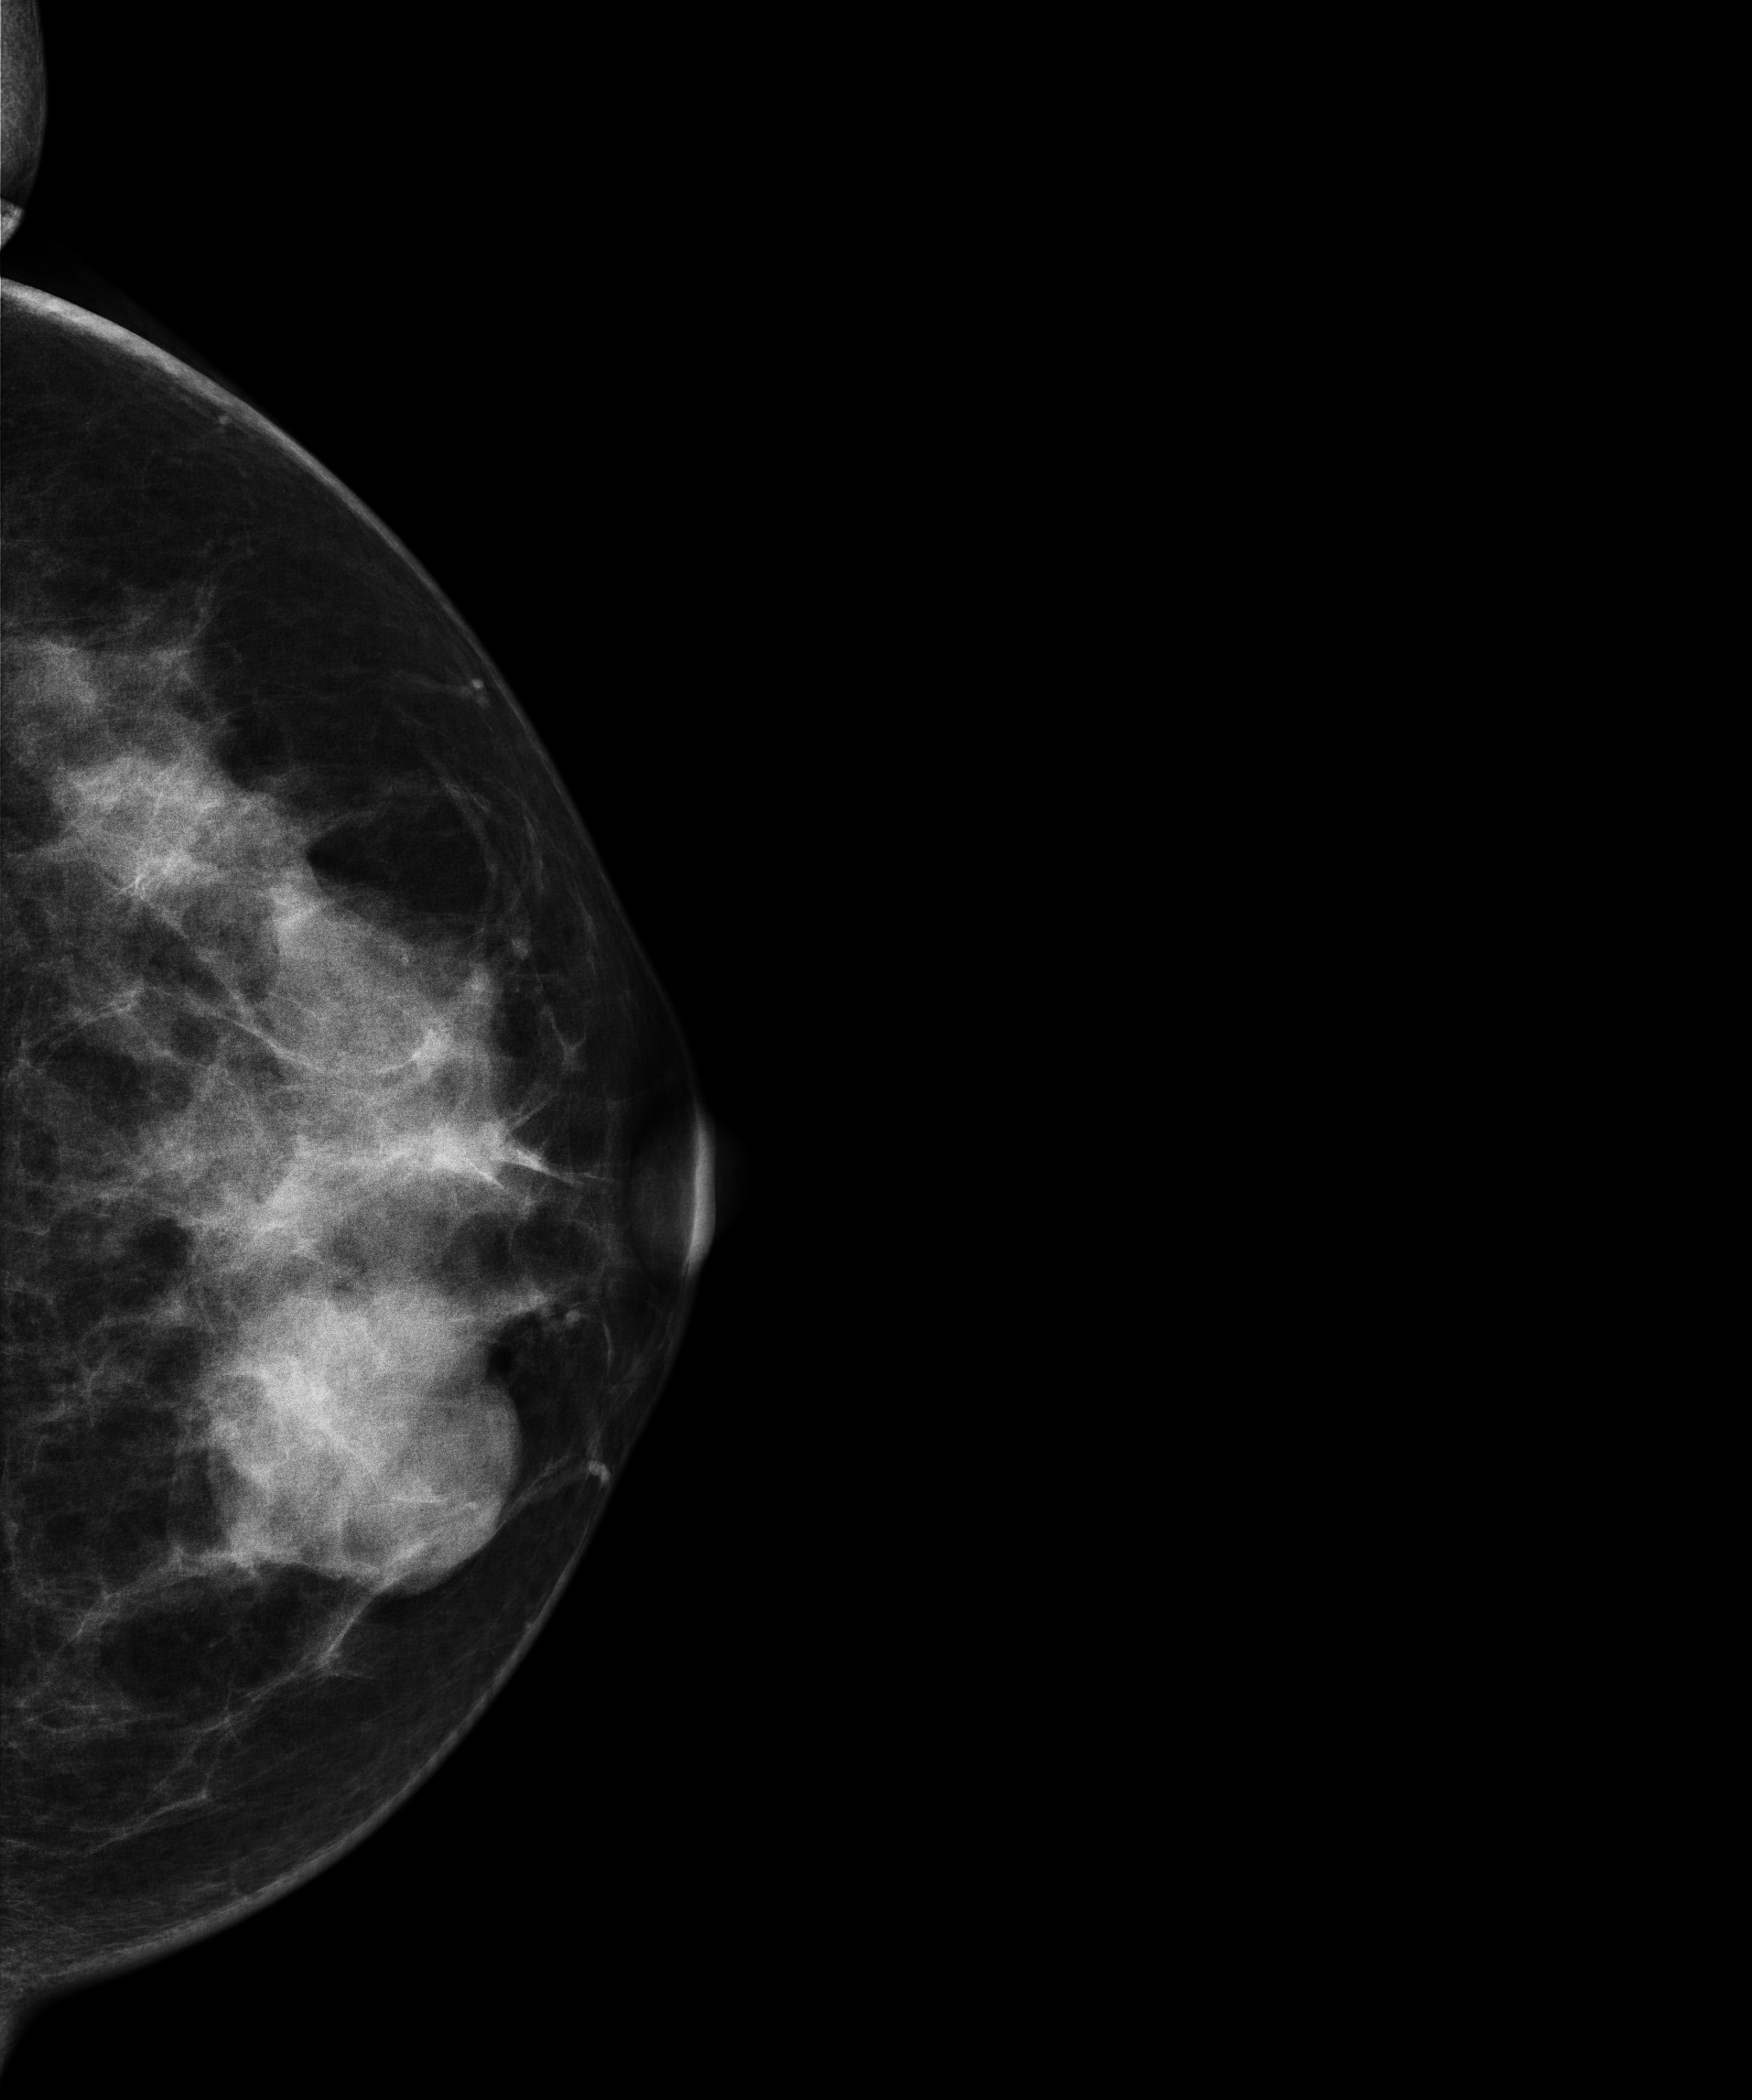
Mammogram, right breast, cranio-caudal view. Patient age 45.
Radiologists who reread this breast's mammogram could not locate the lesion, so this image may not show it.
This breast has a mass, biopsy-confirmed benign.